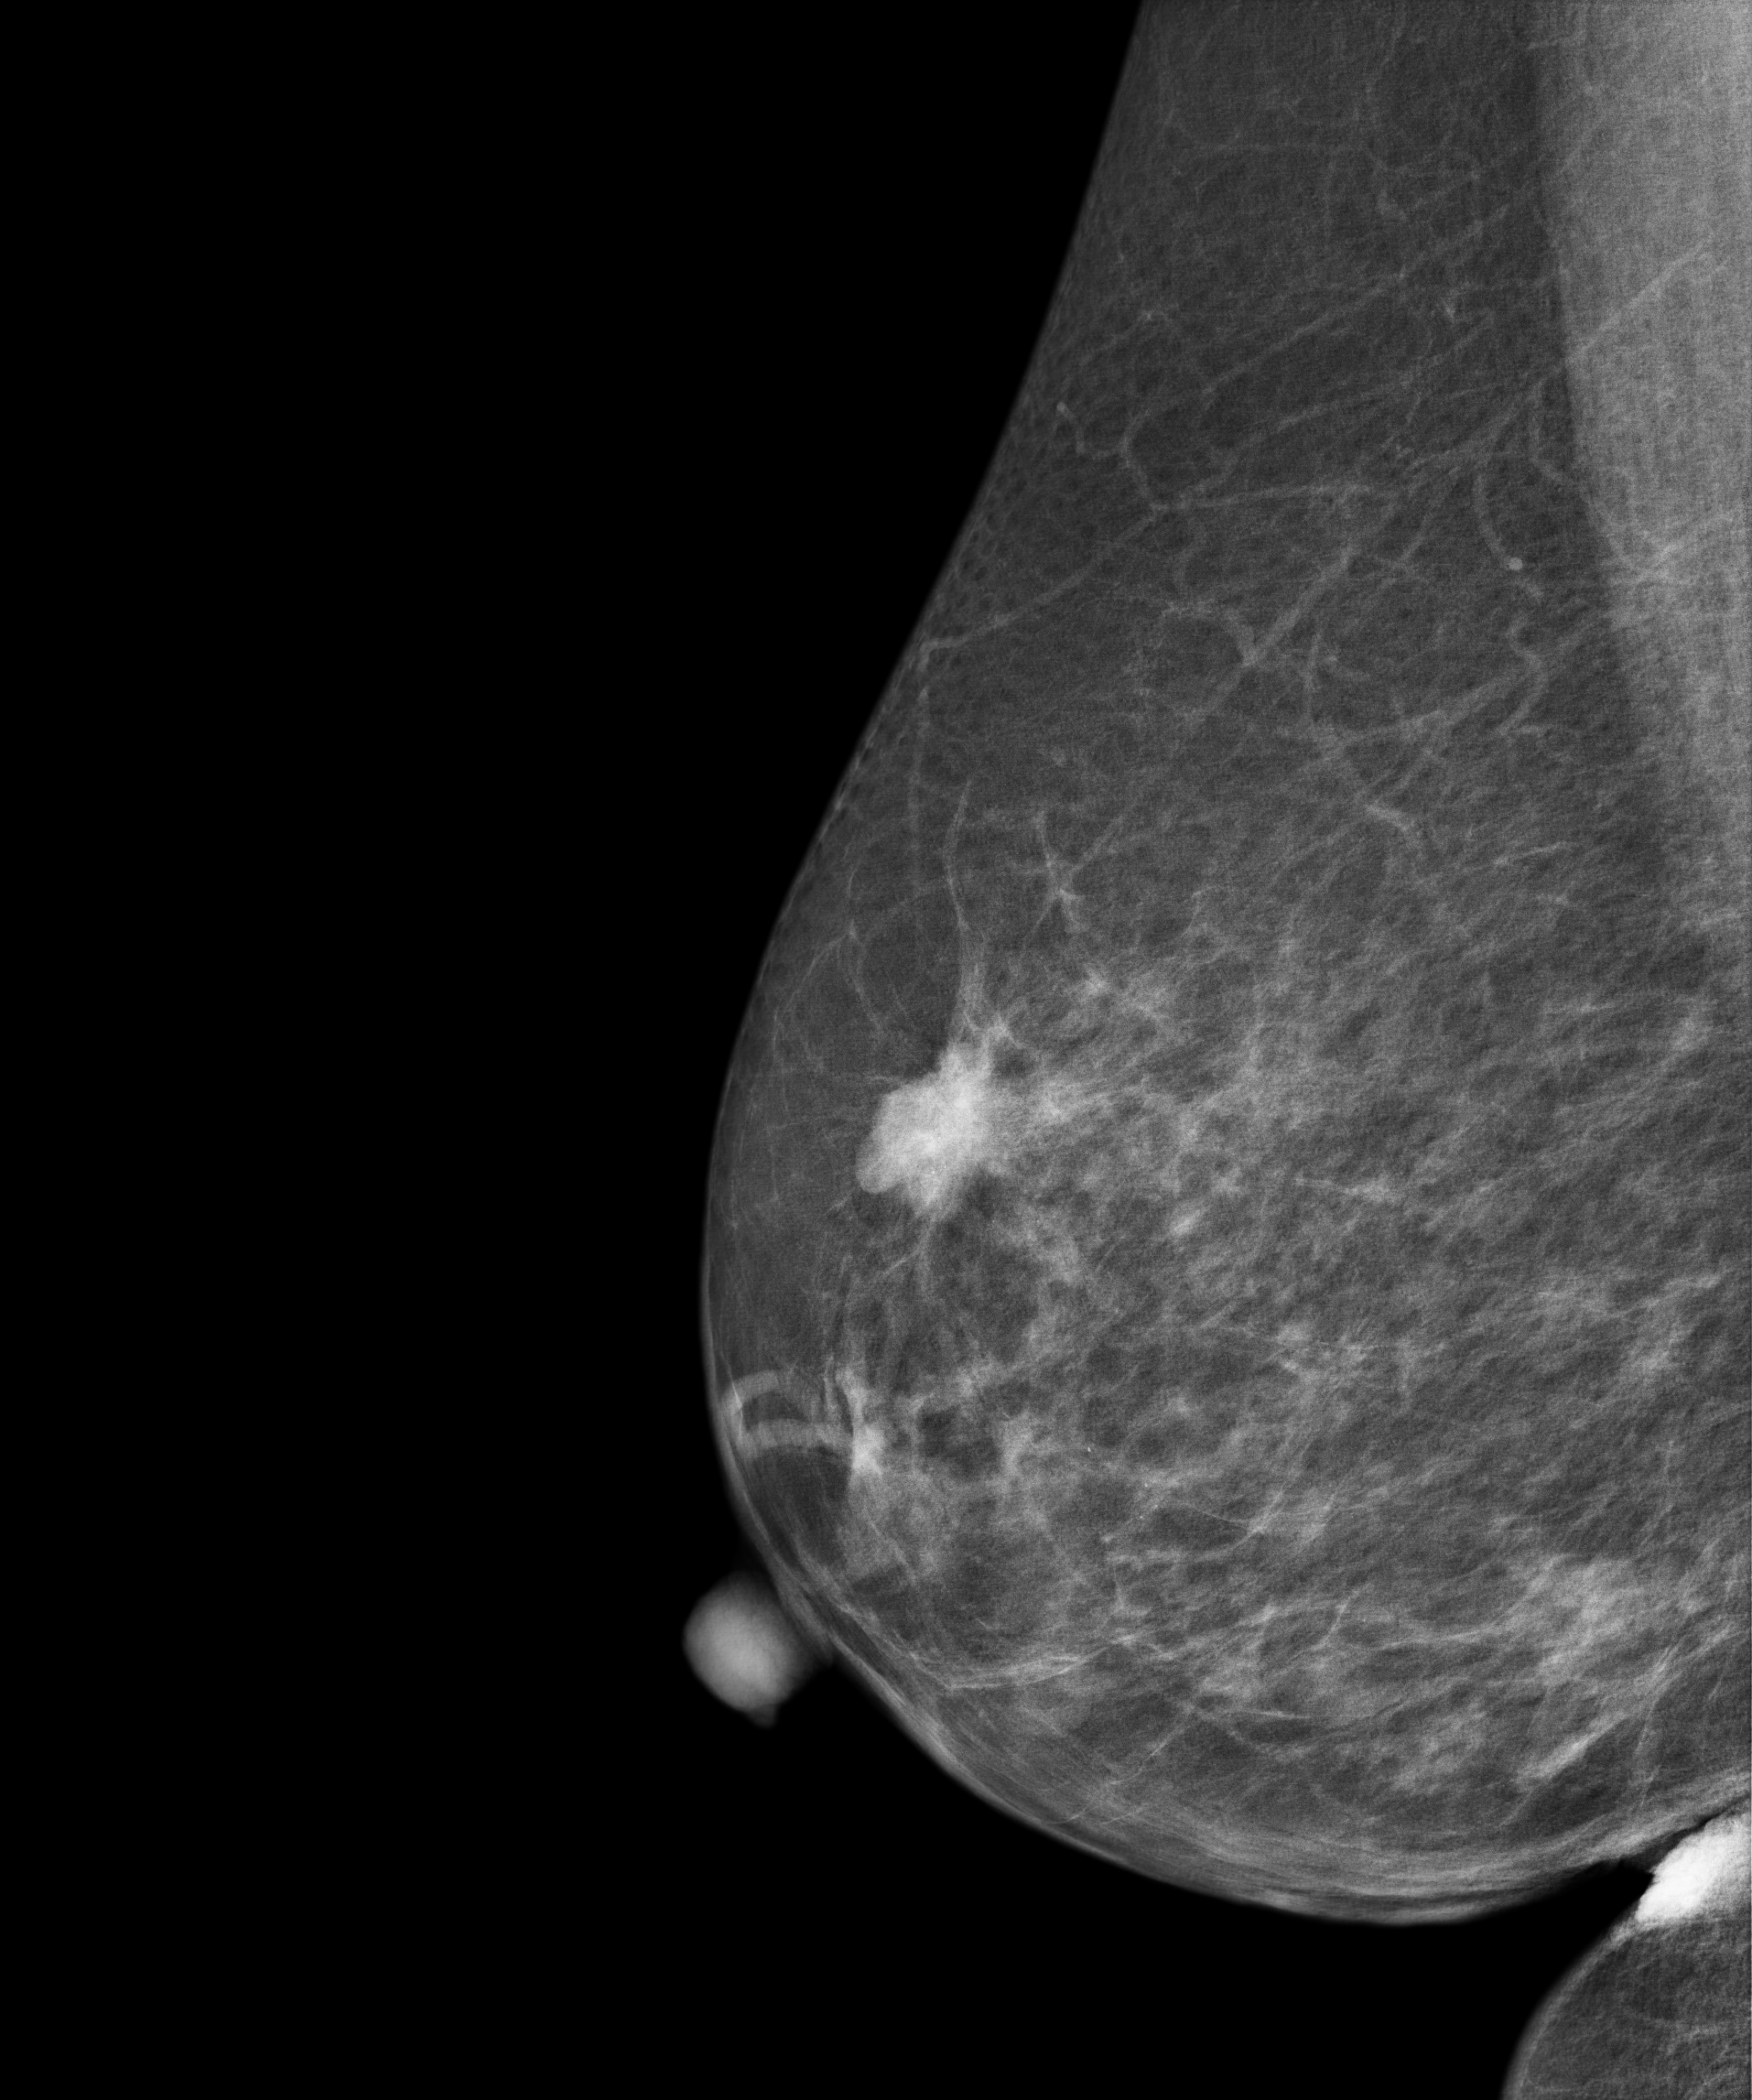
Mammogram — right MLO. 75 y/o patient.
This breast has a mass, pathology-confirmed malignant.